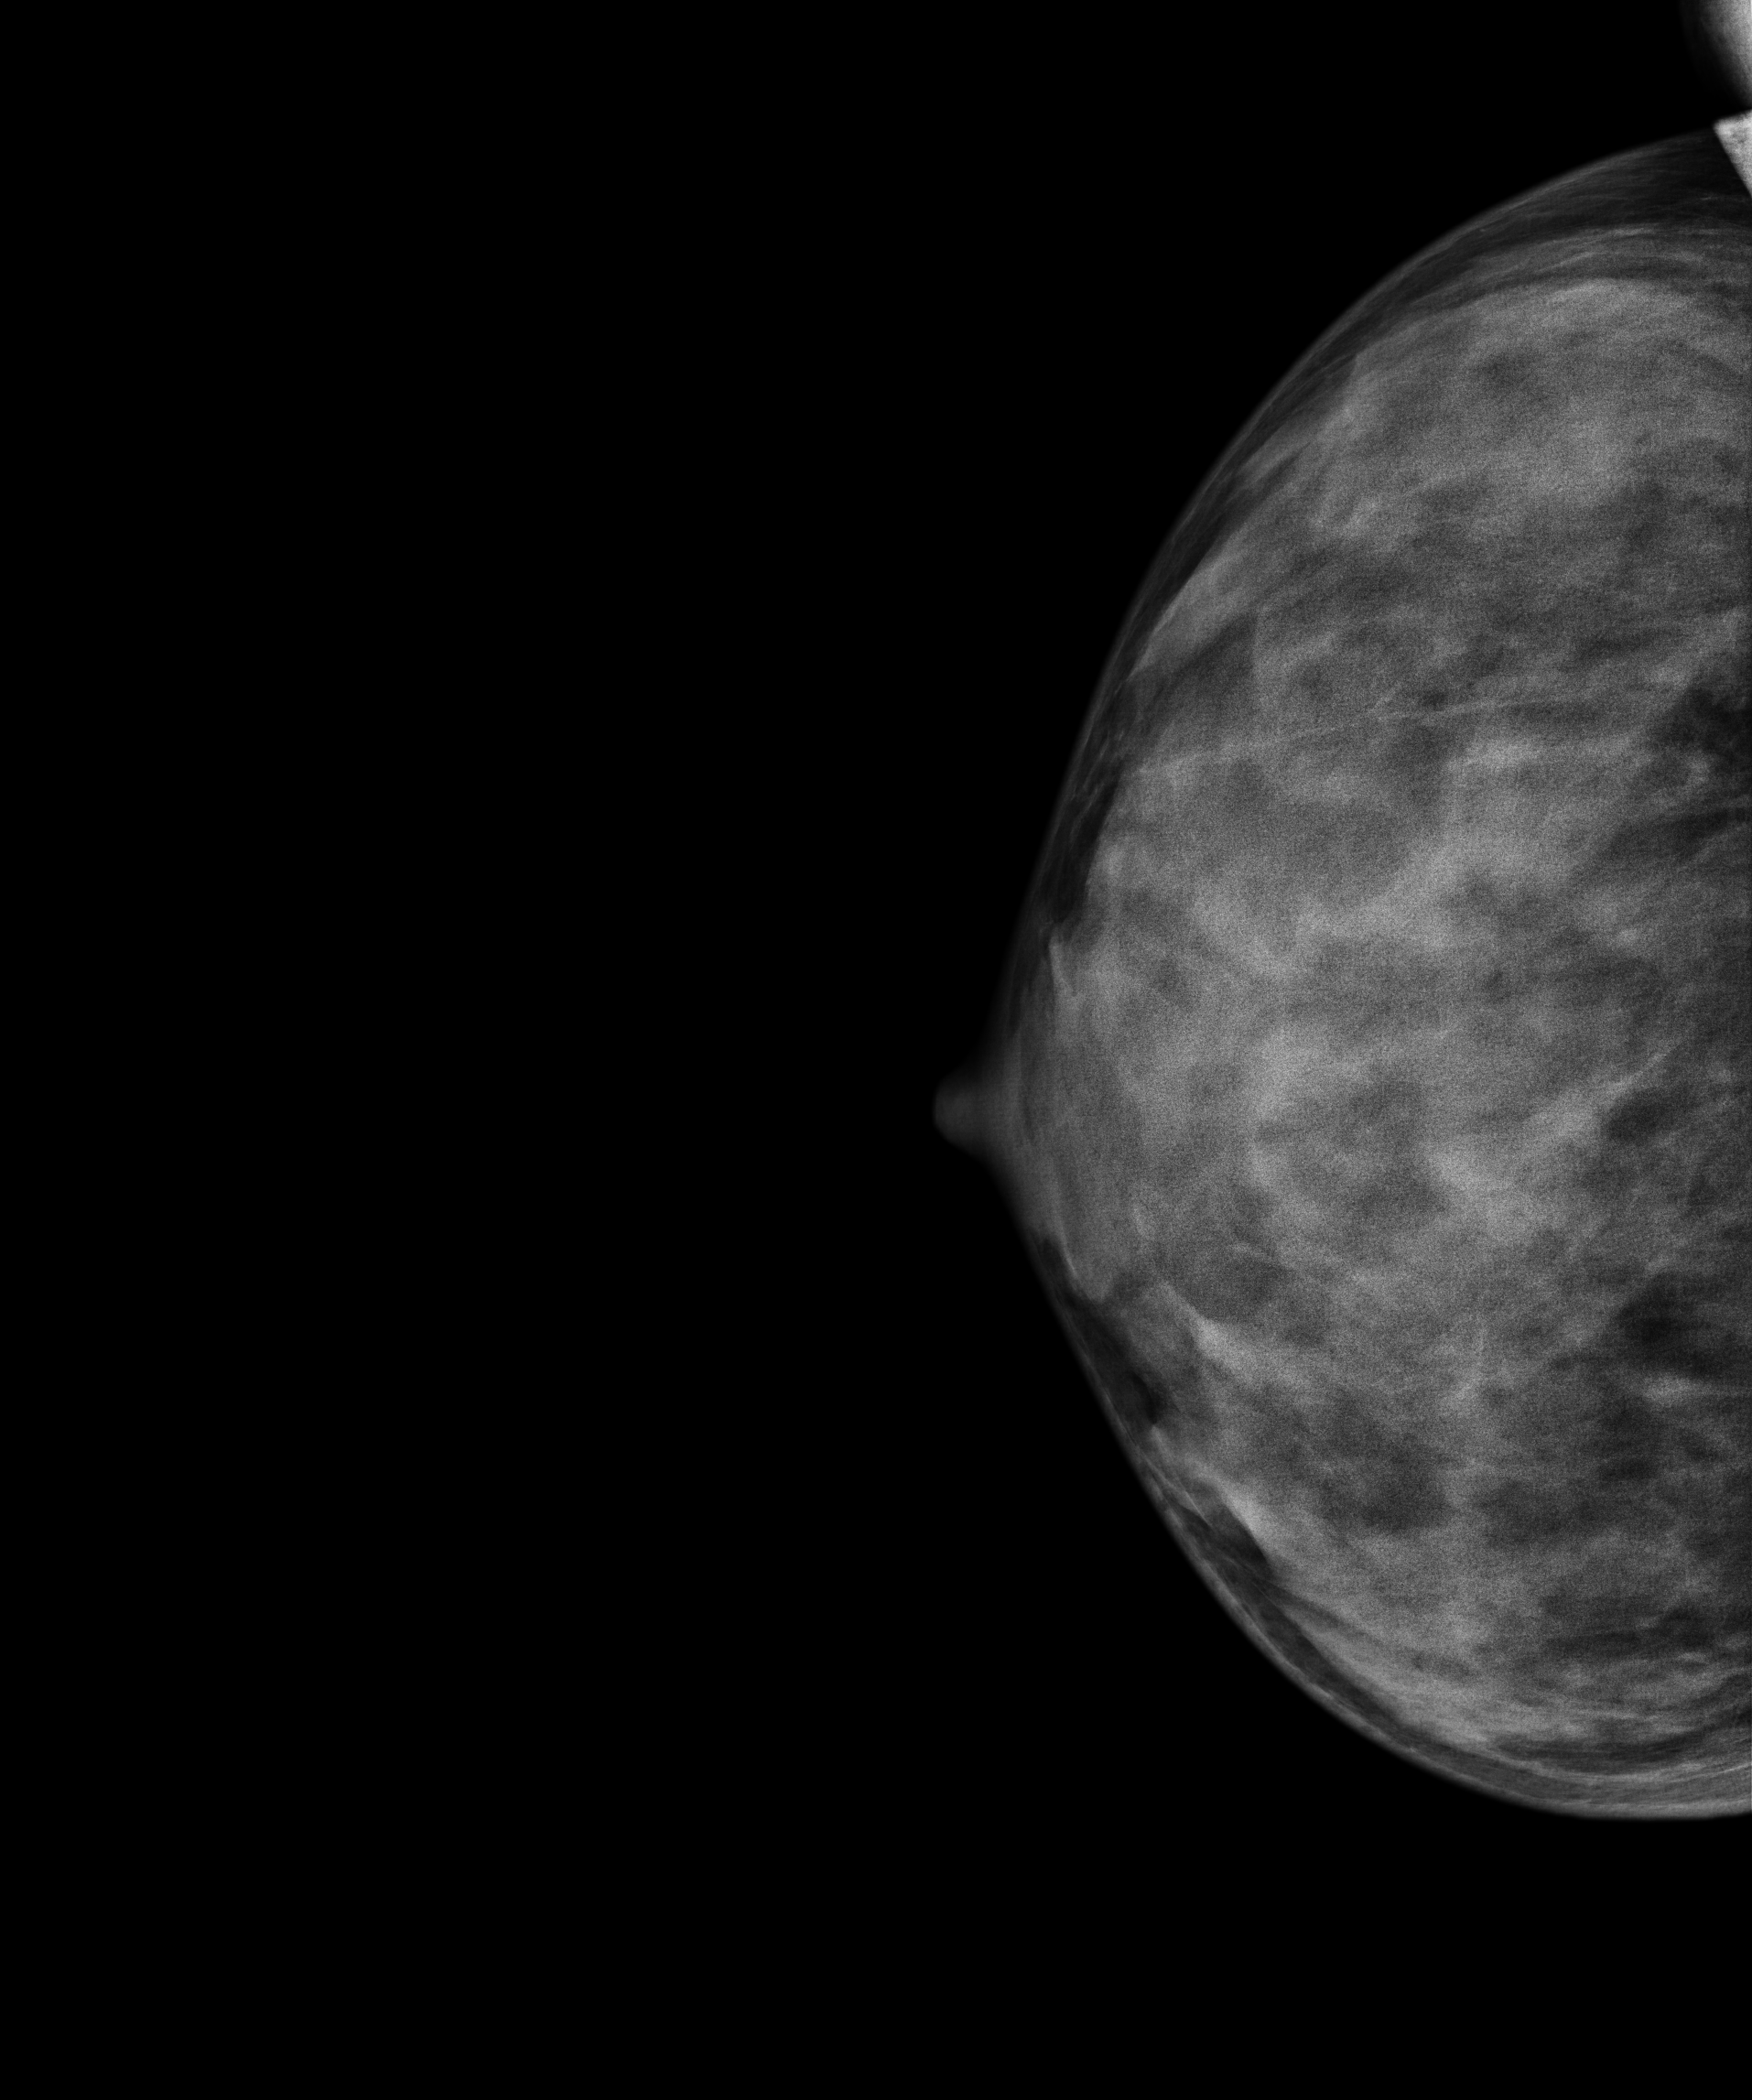
Mammogram, right breast, CC view. Patient age 21.
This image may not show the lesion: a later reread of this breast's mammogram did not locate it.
This breast has a mass, biopsy-proven benign.